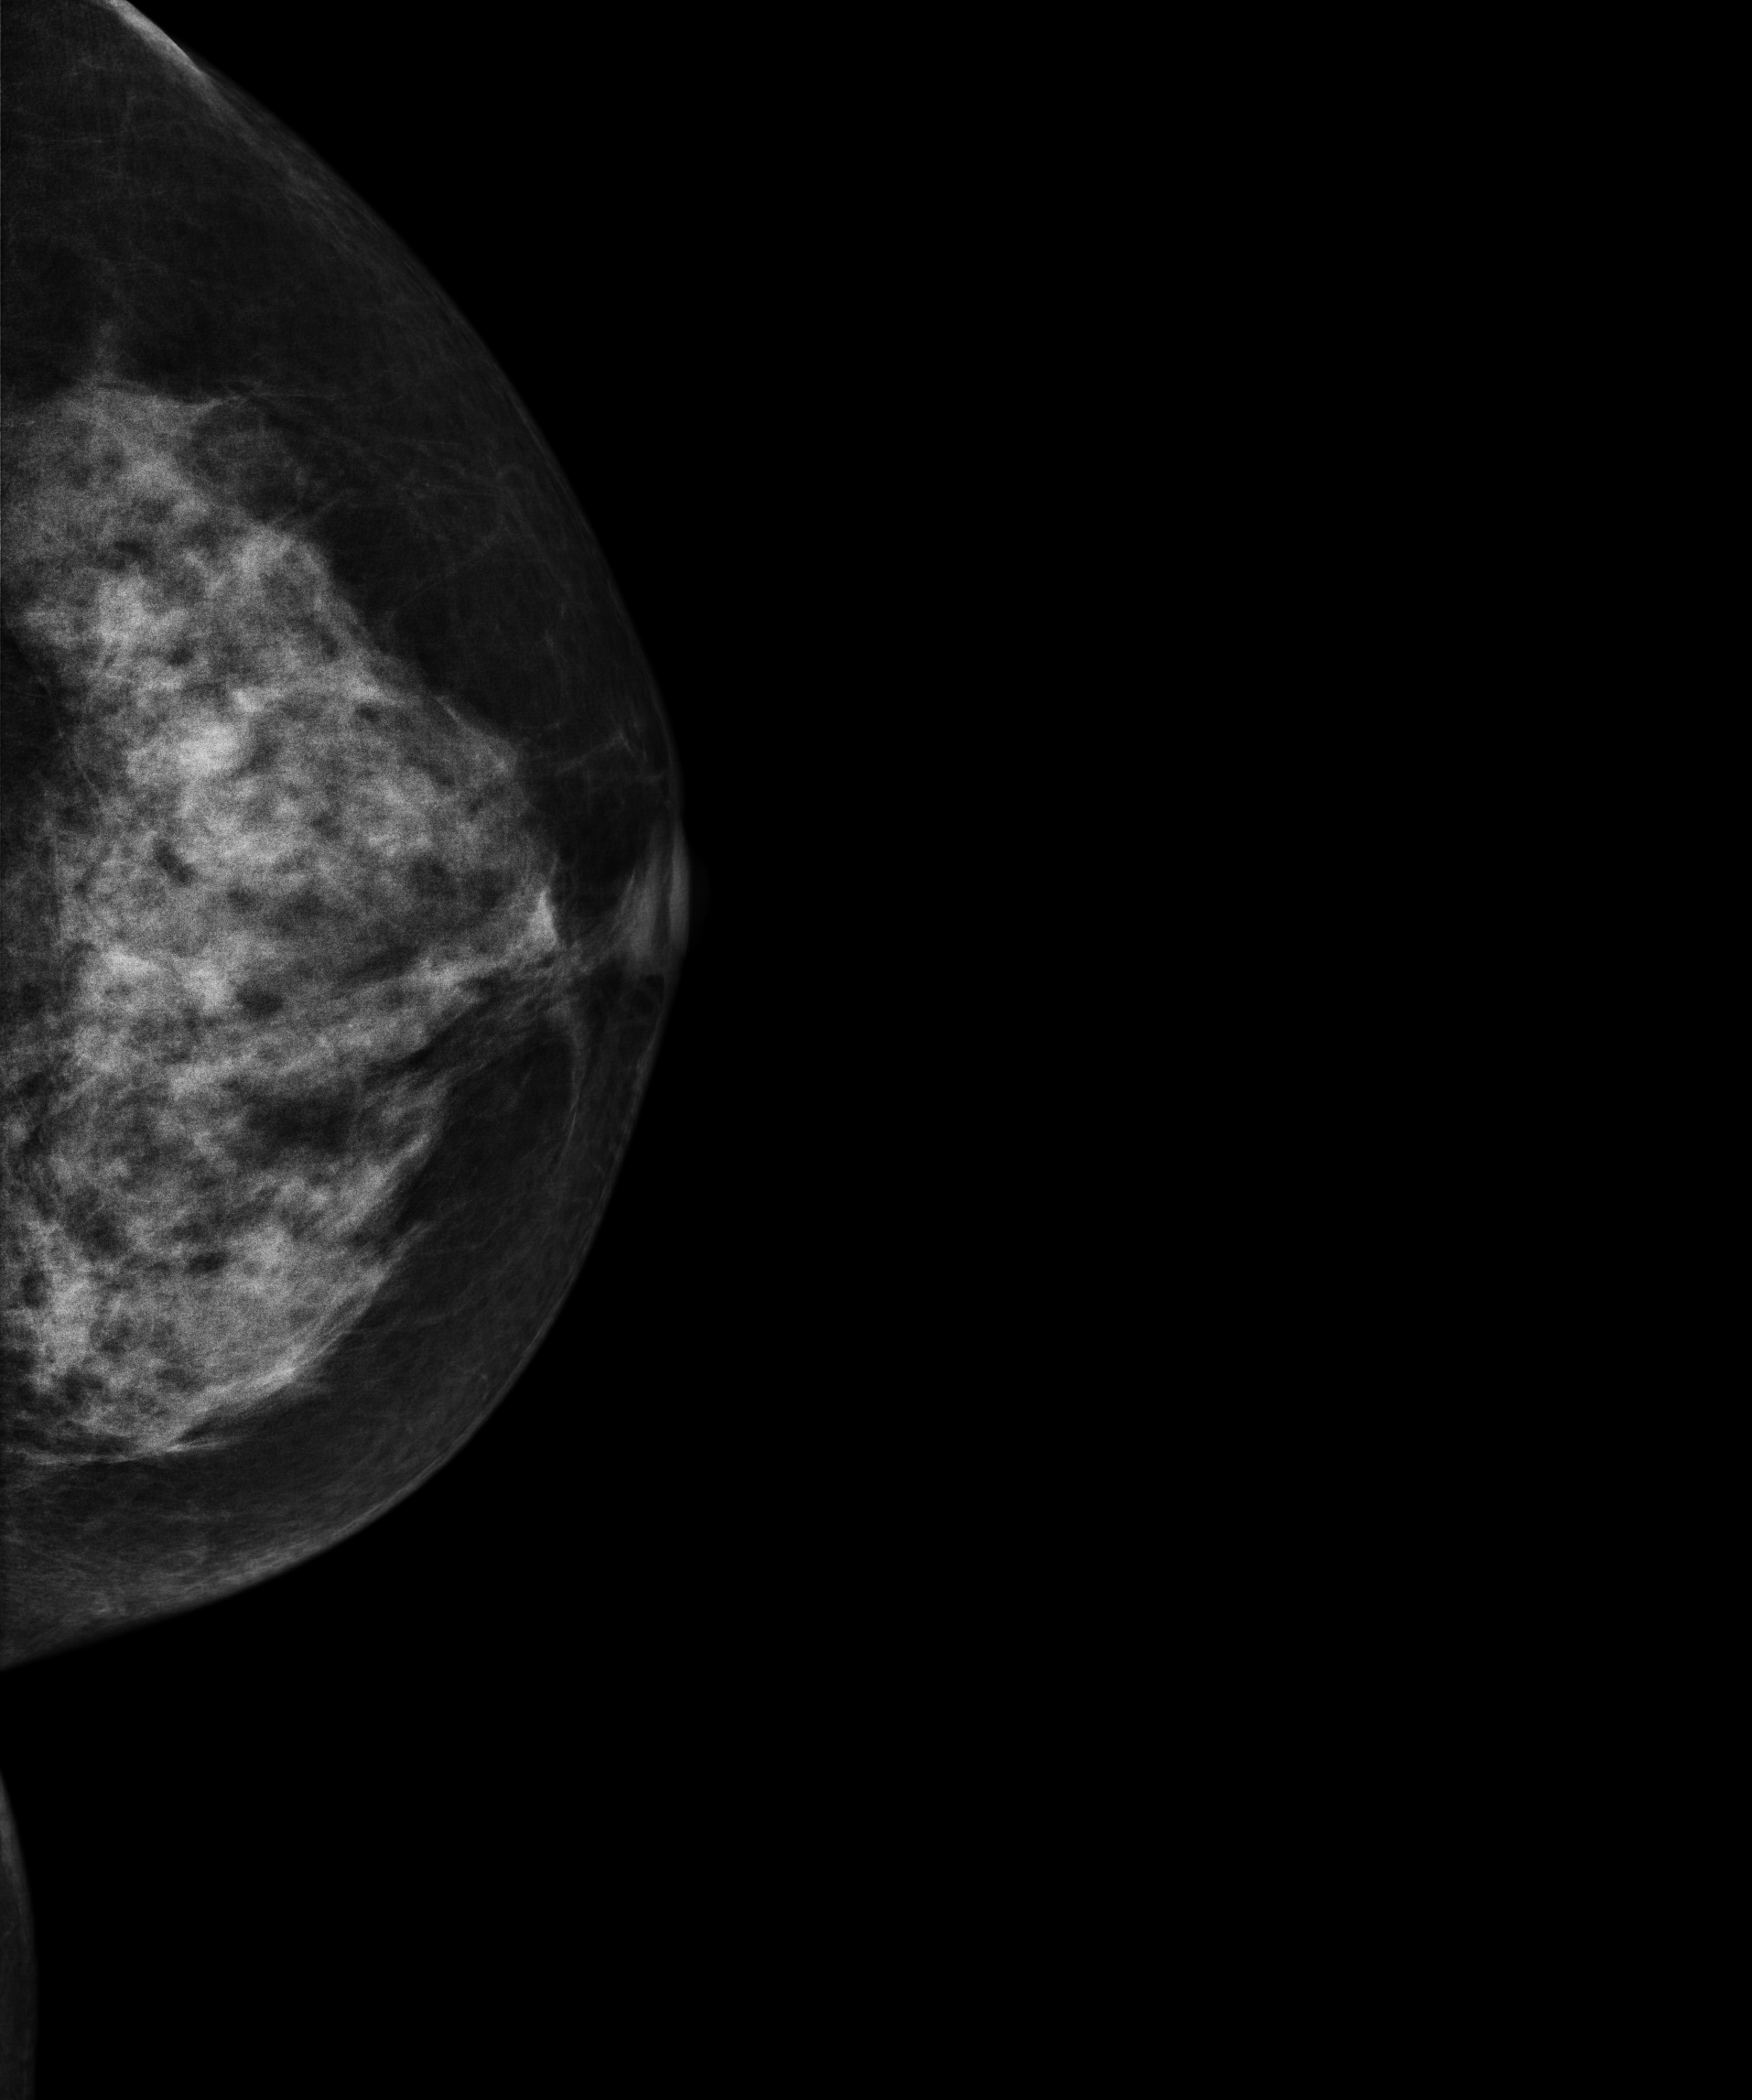
CC mammogram of the left breast. 51 y/o patient.
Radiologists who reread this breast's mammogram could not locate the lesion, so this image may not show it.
This breast has a mass, biopsy-confirmed benign.